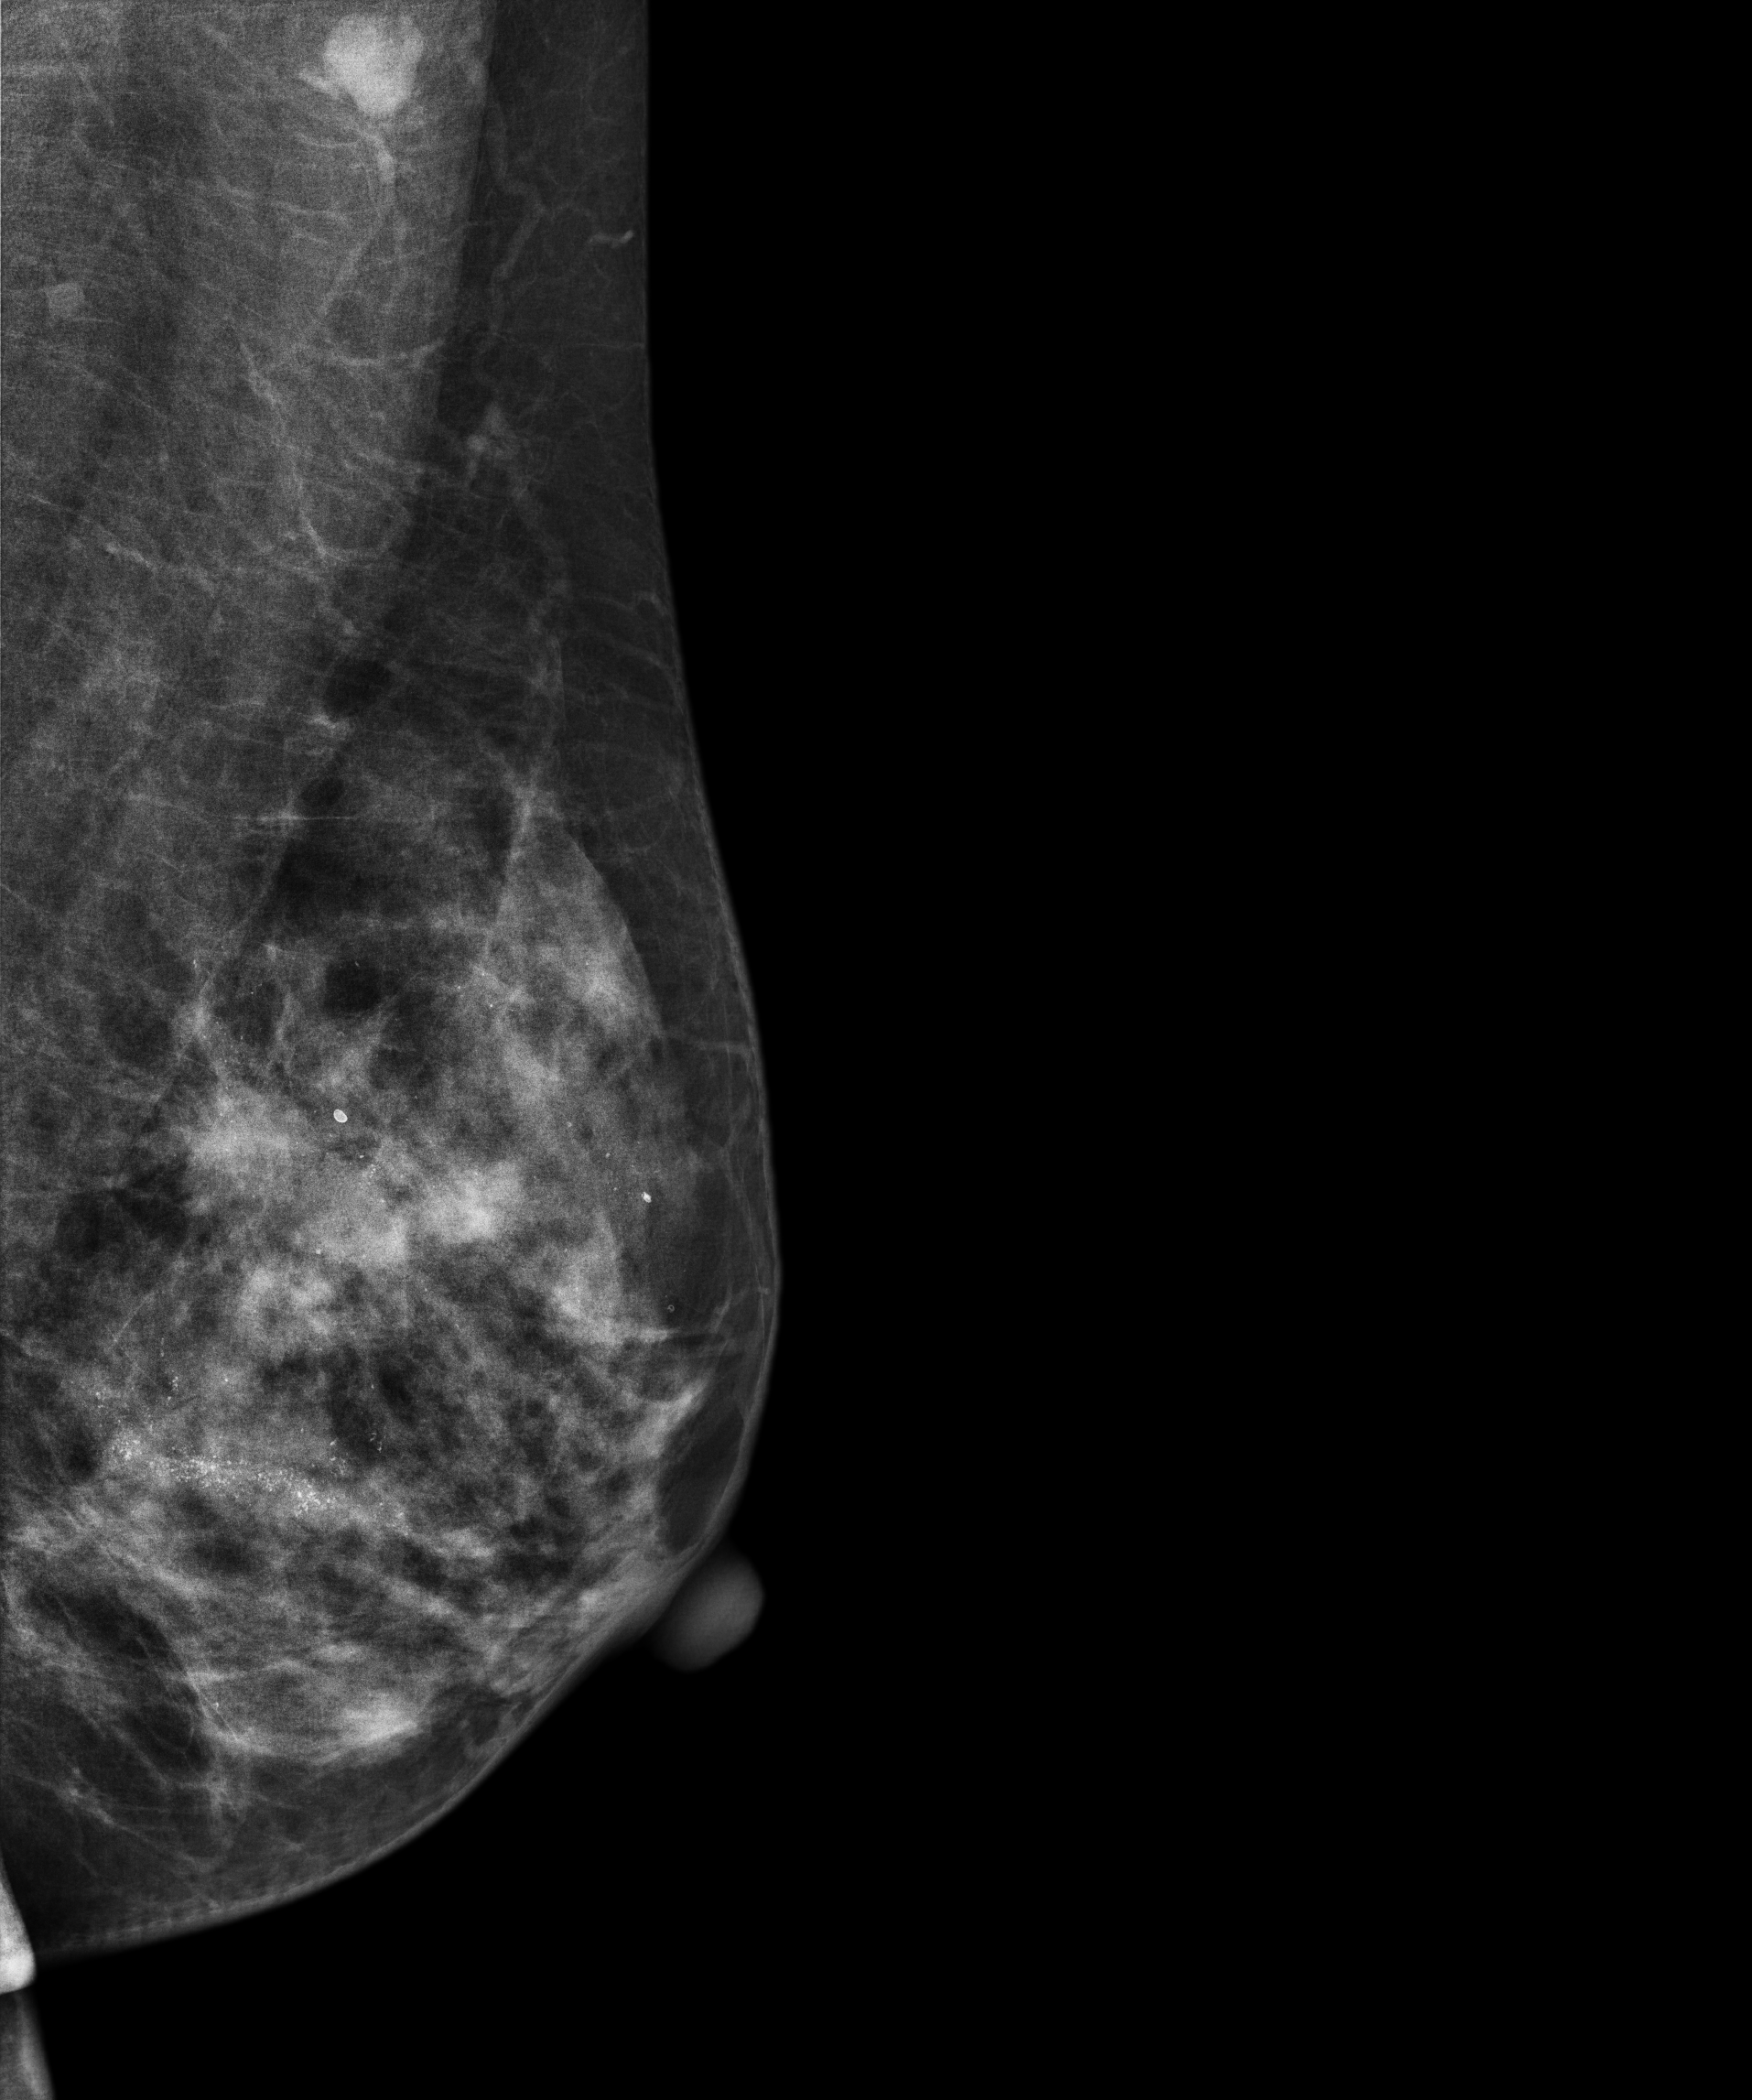
MLO mammogram of the left breast. Patient age 40.
This breast has calcifications, histologically confirmed malignant. Molecular subtype: luminal B.